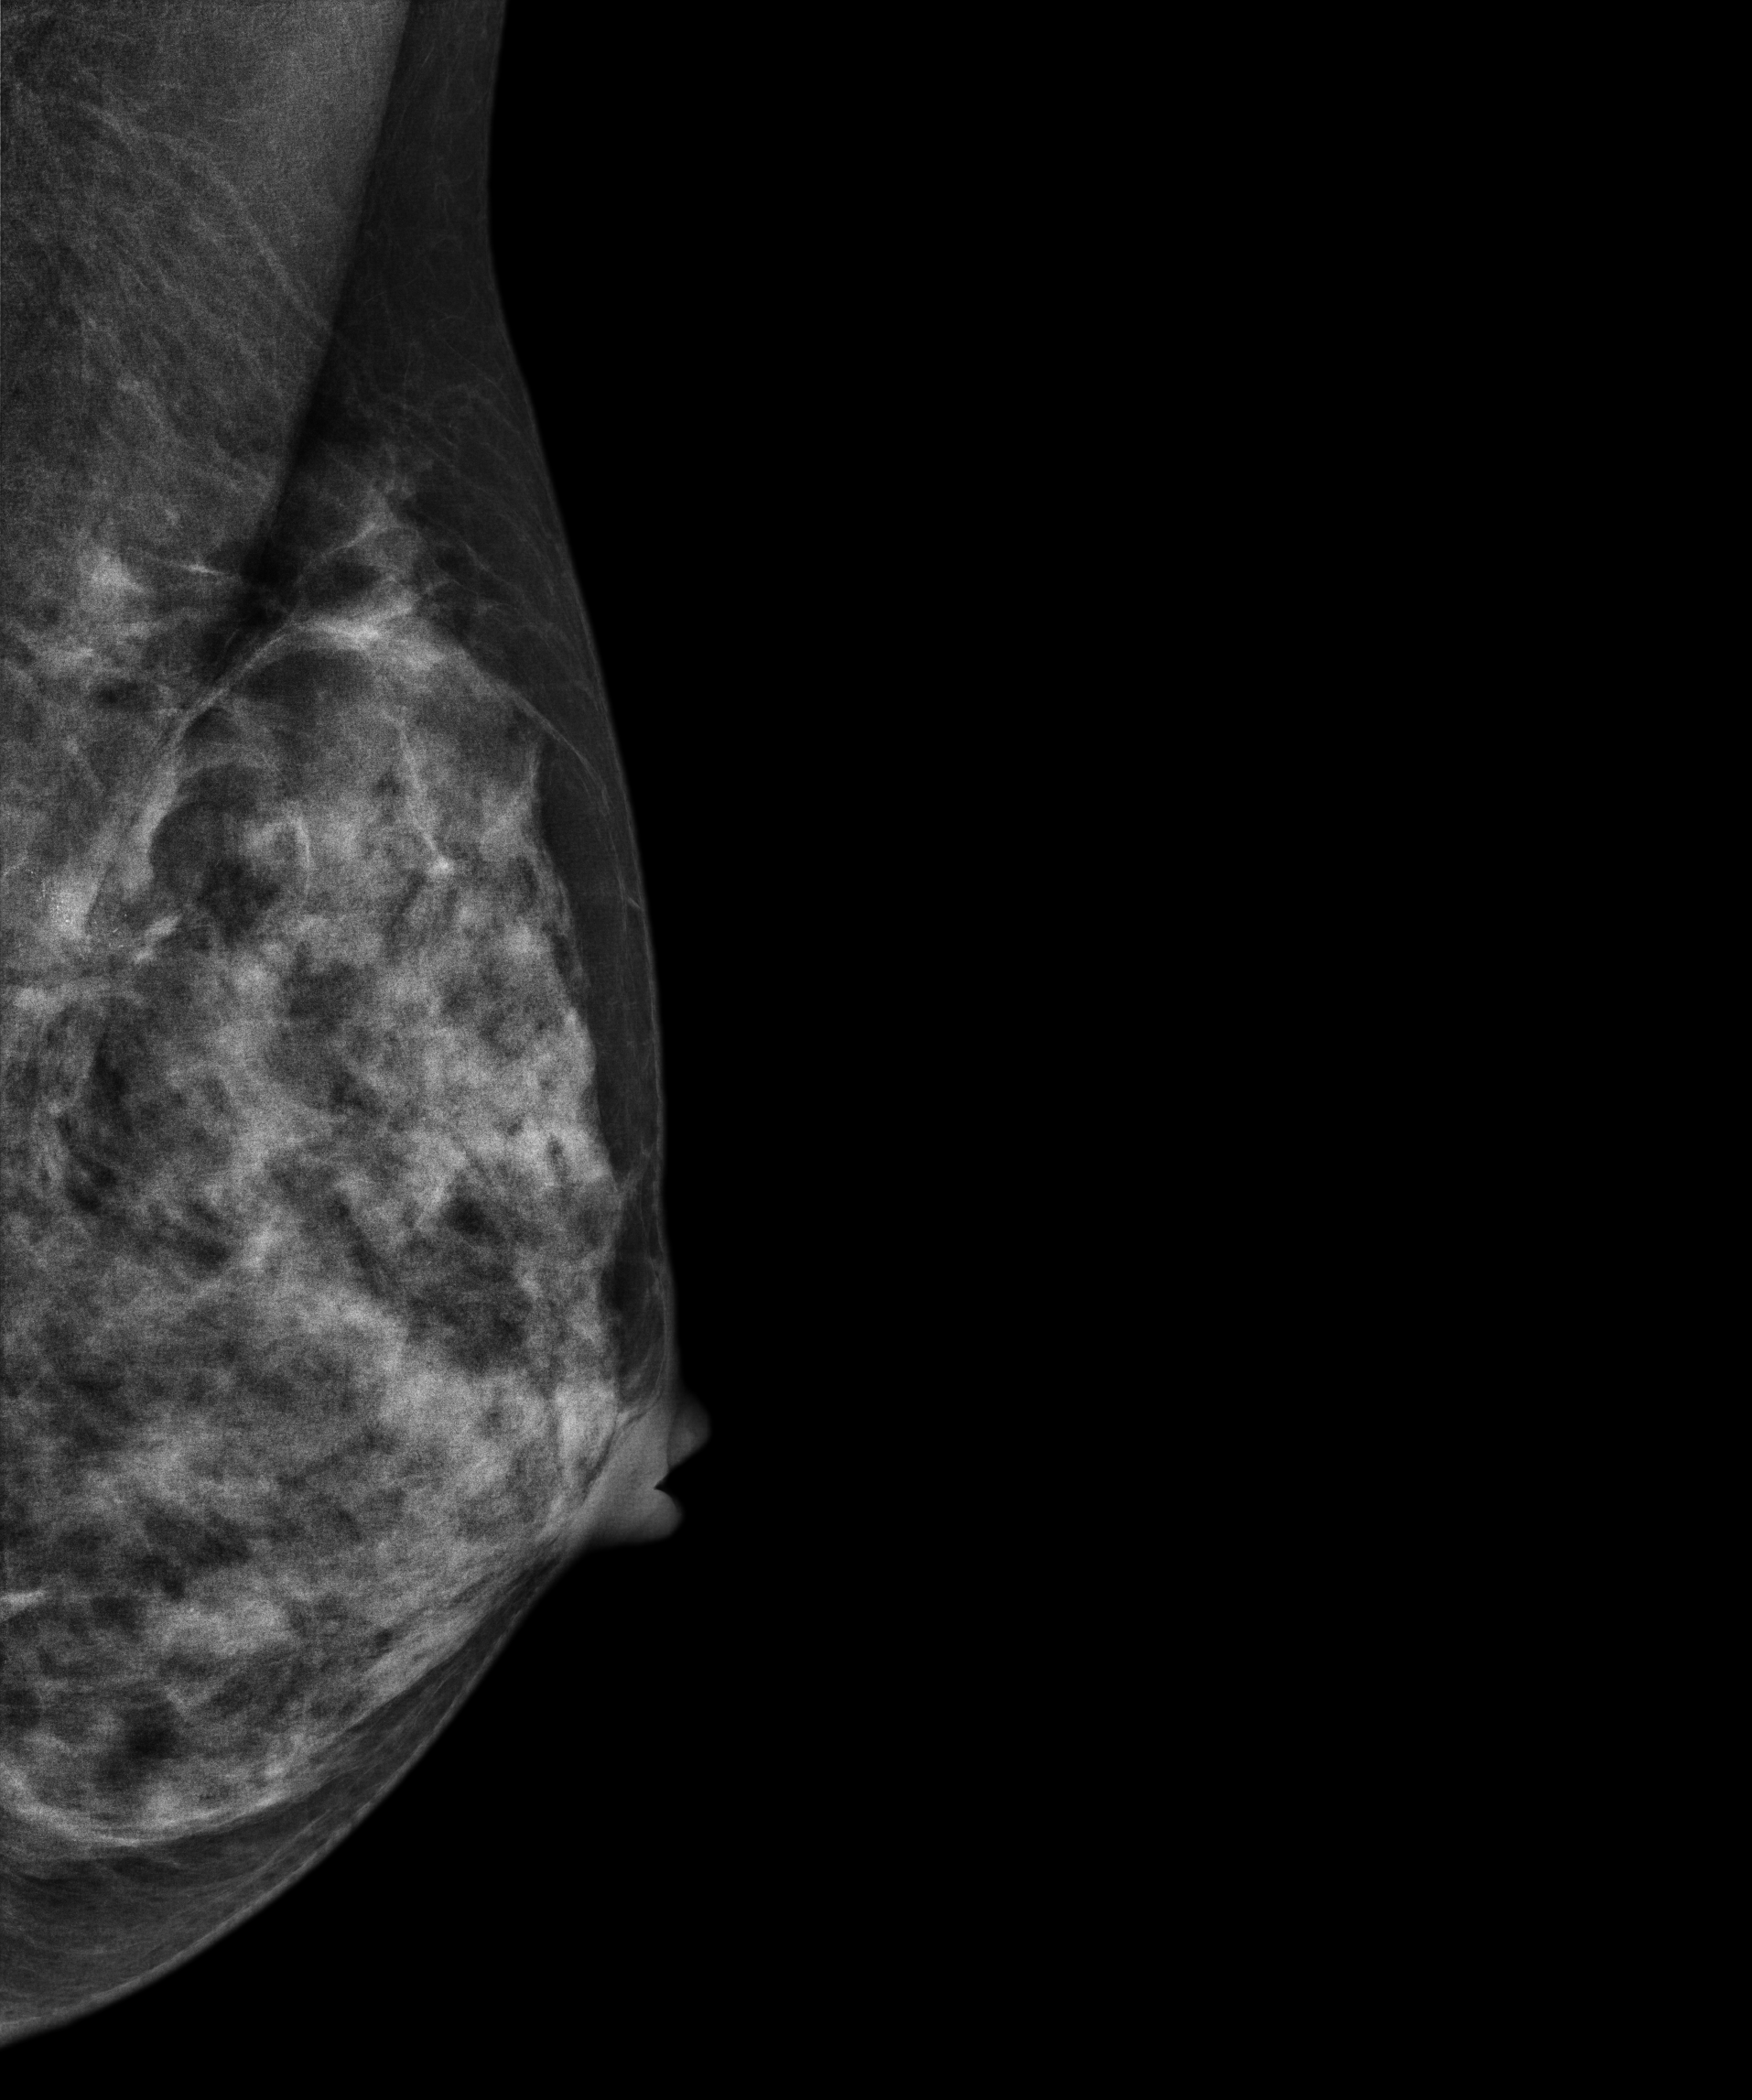
Mammogram — left medio-lateral oblique. 49-year-old patient.
This breast has a mass and calcifications, biopsy-proven malignant. Molecular subtype: luminal B.